Cranio-caudal mammogram of the right breast. 50-year-old patient.
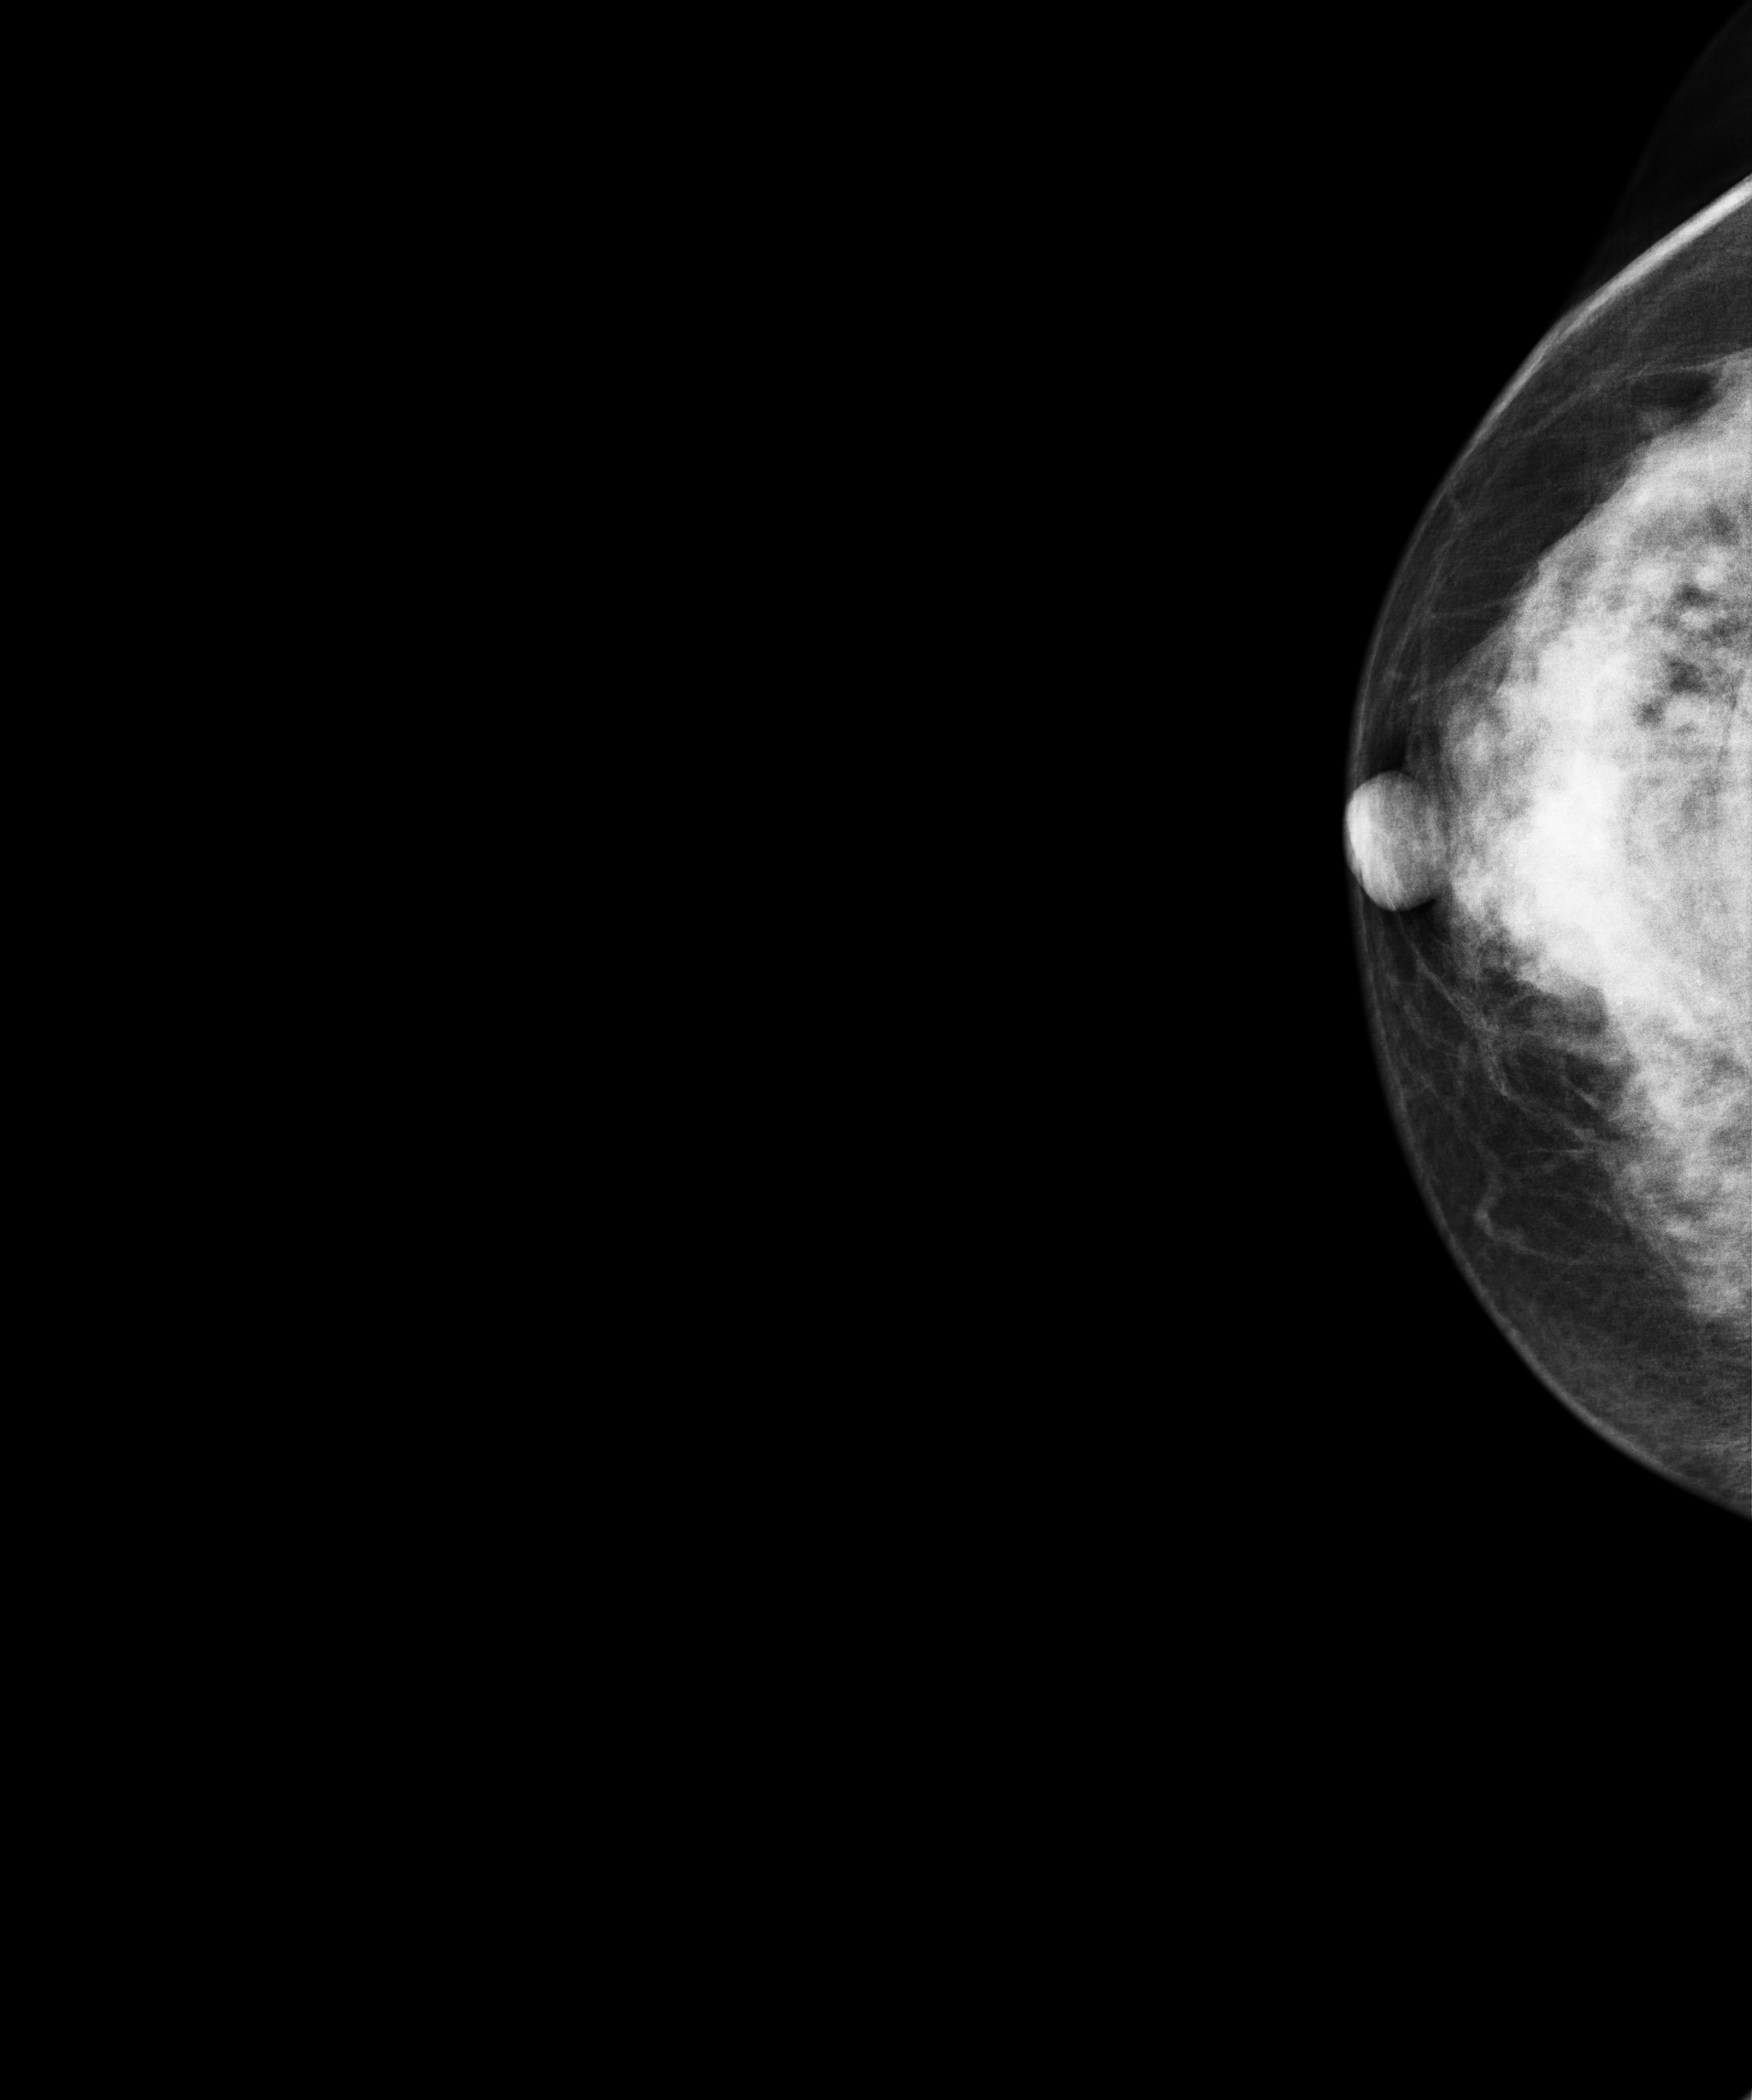
This breast has calcifications, pathology-confirmed malignant. Molecular subtype: luminal B.